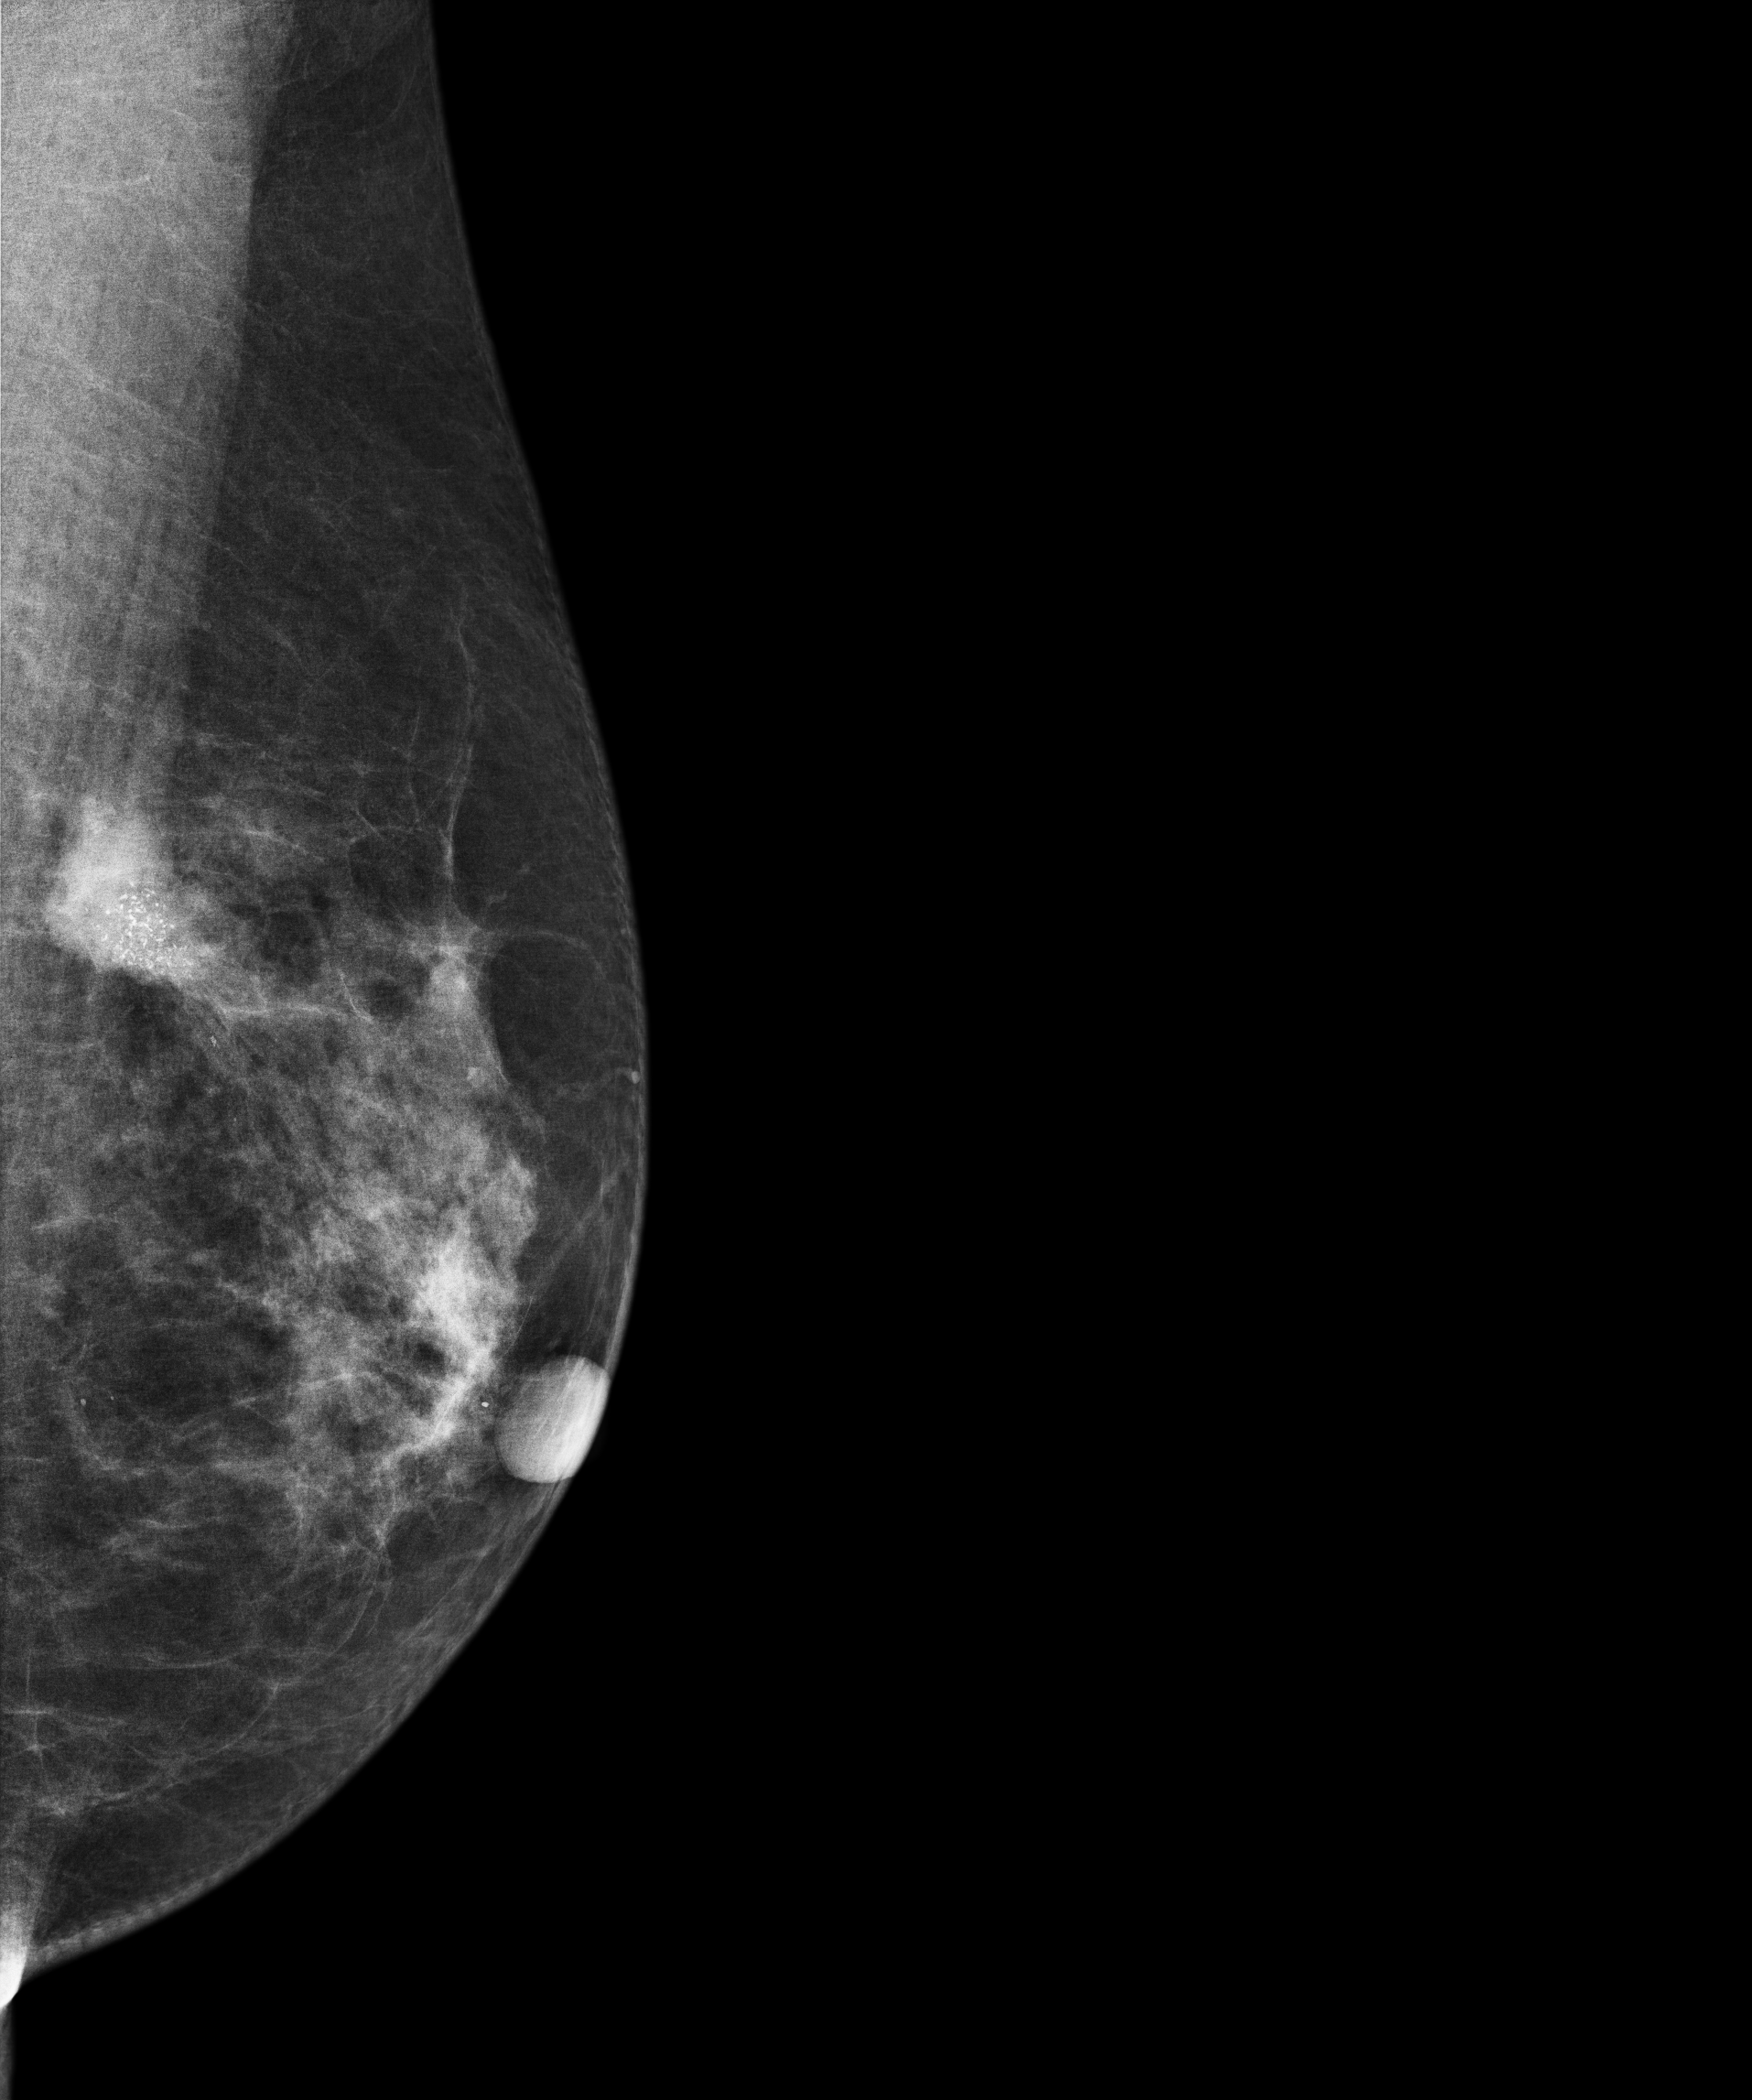
Mammogram, left breast, medio-lateral oblique view. Patient age 57.
This breast has a mass and calcifications, histologically confirmed malignant.